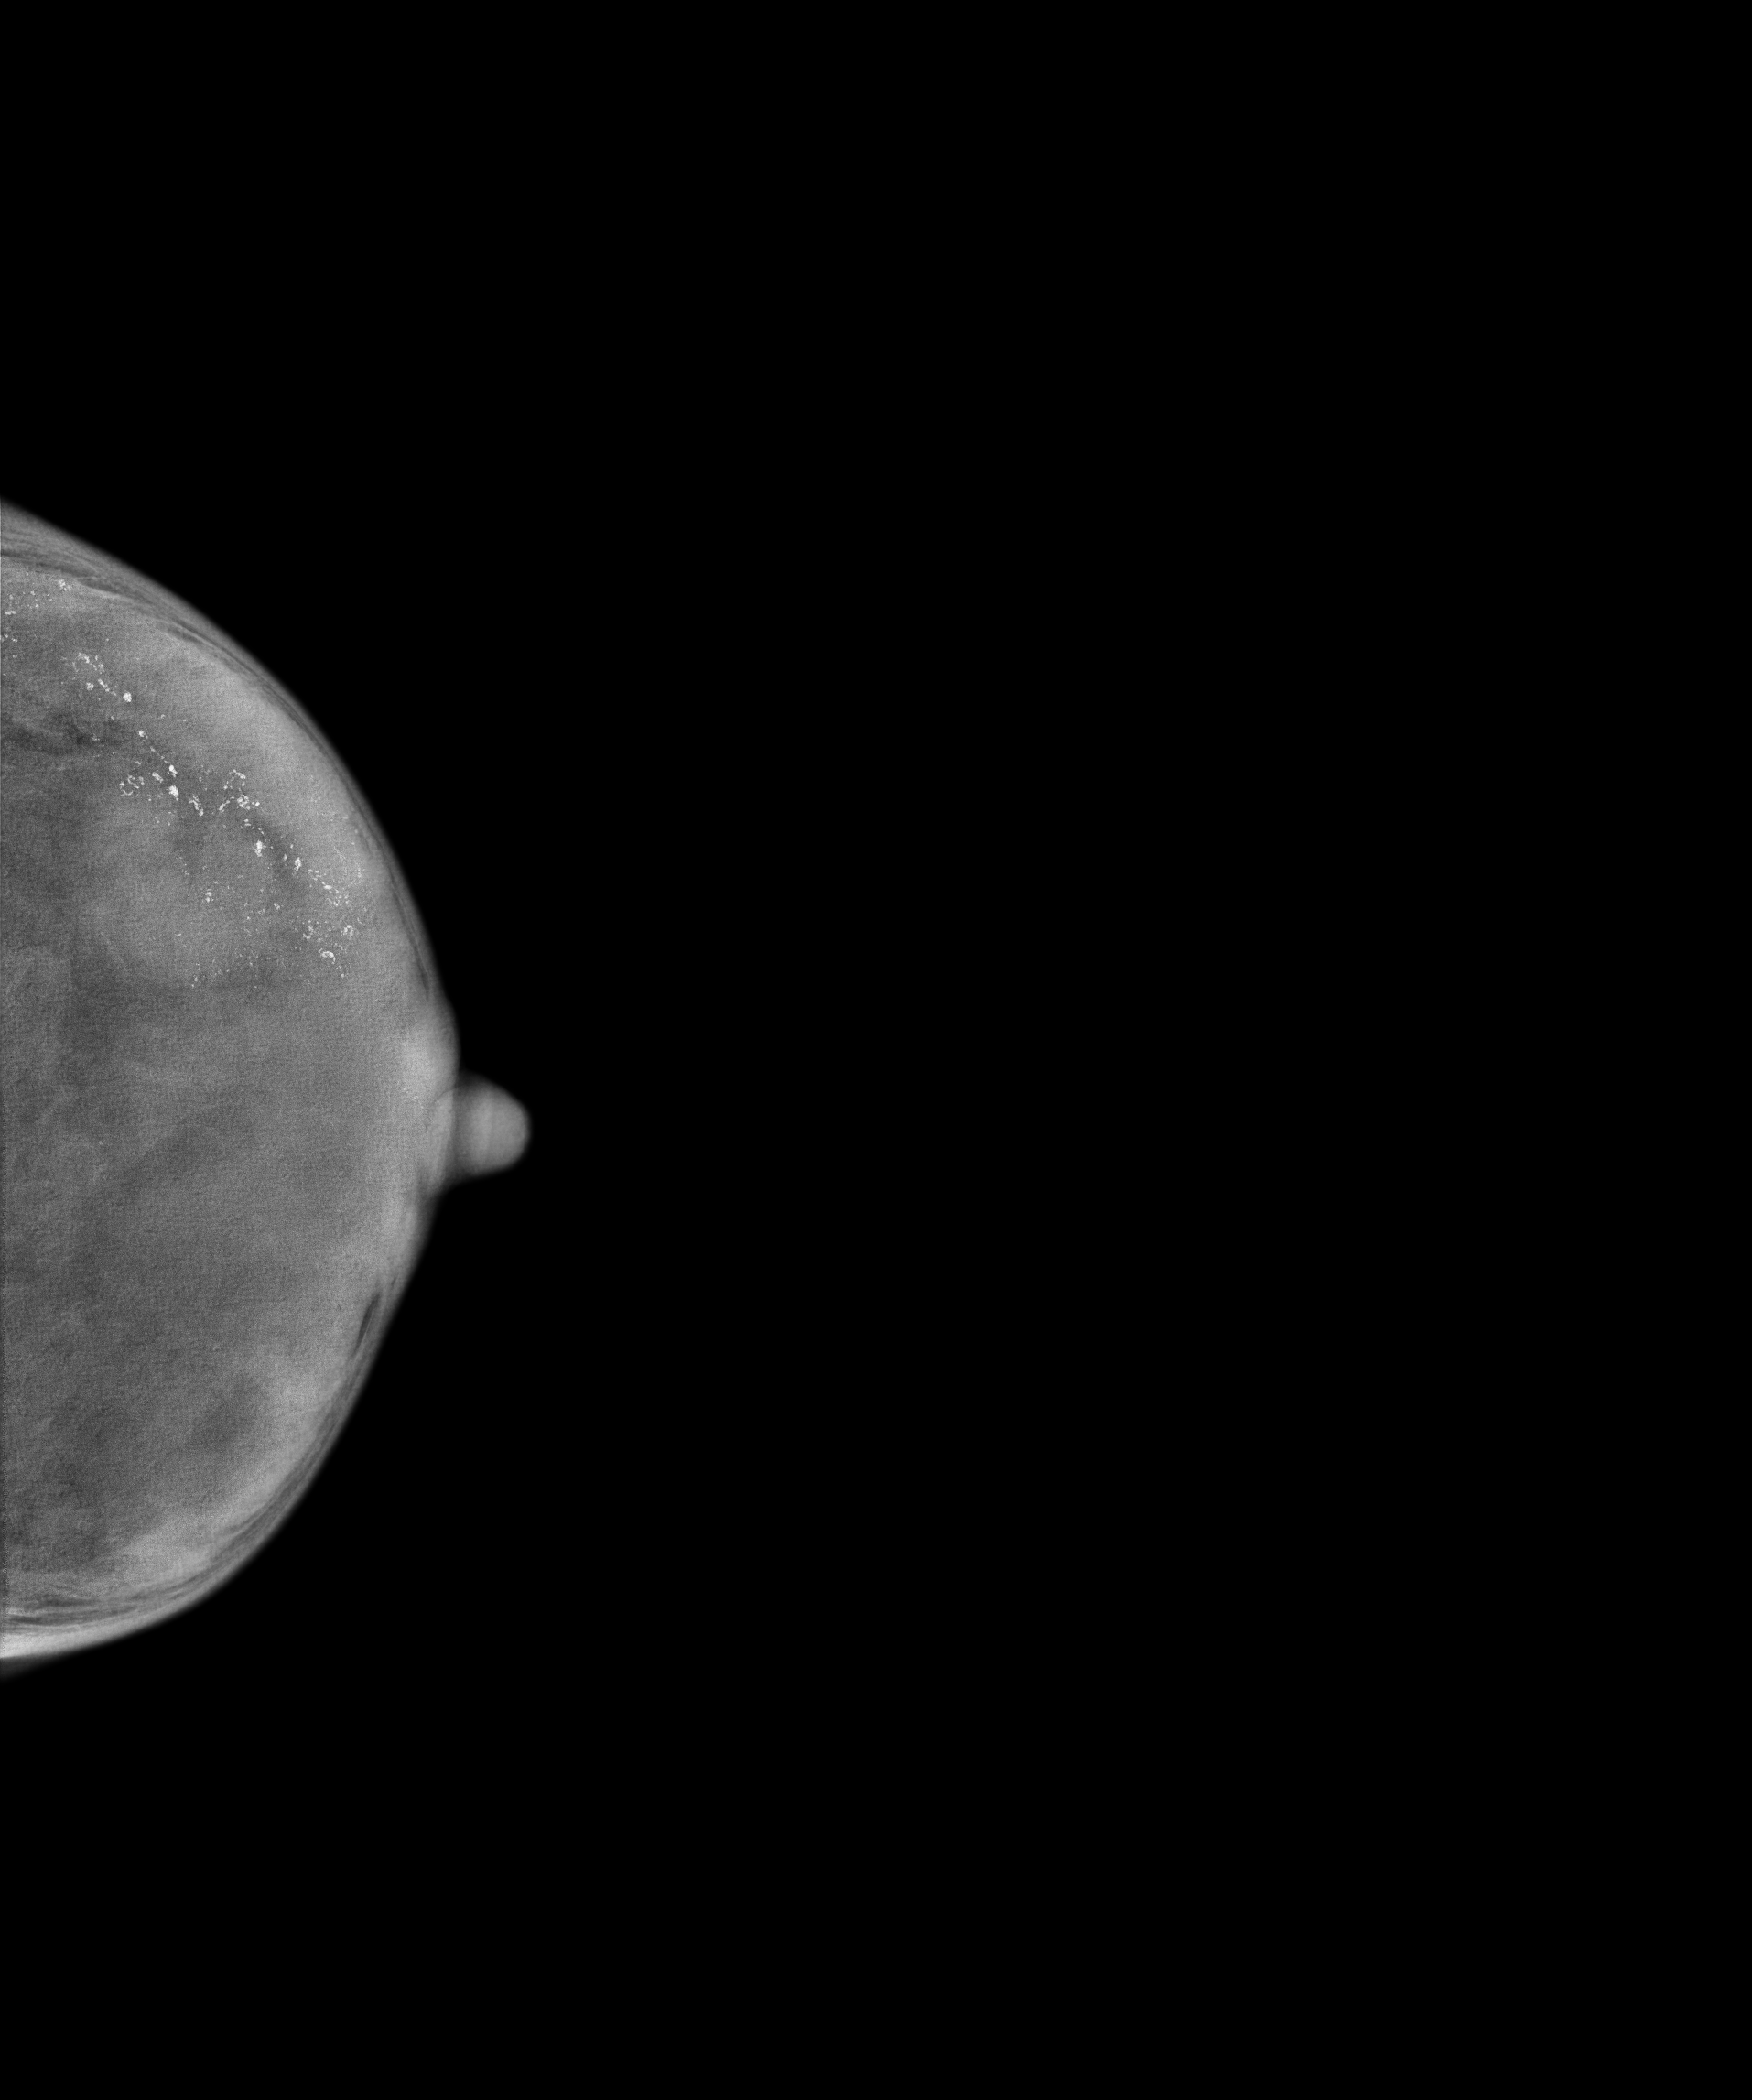
Digital mammography. Left breast, CC projection. 33-year-old patient.
This breast has calcifications, biopsy-confirmed malignant. Molecular subtype: luminal B.